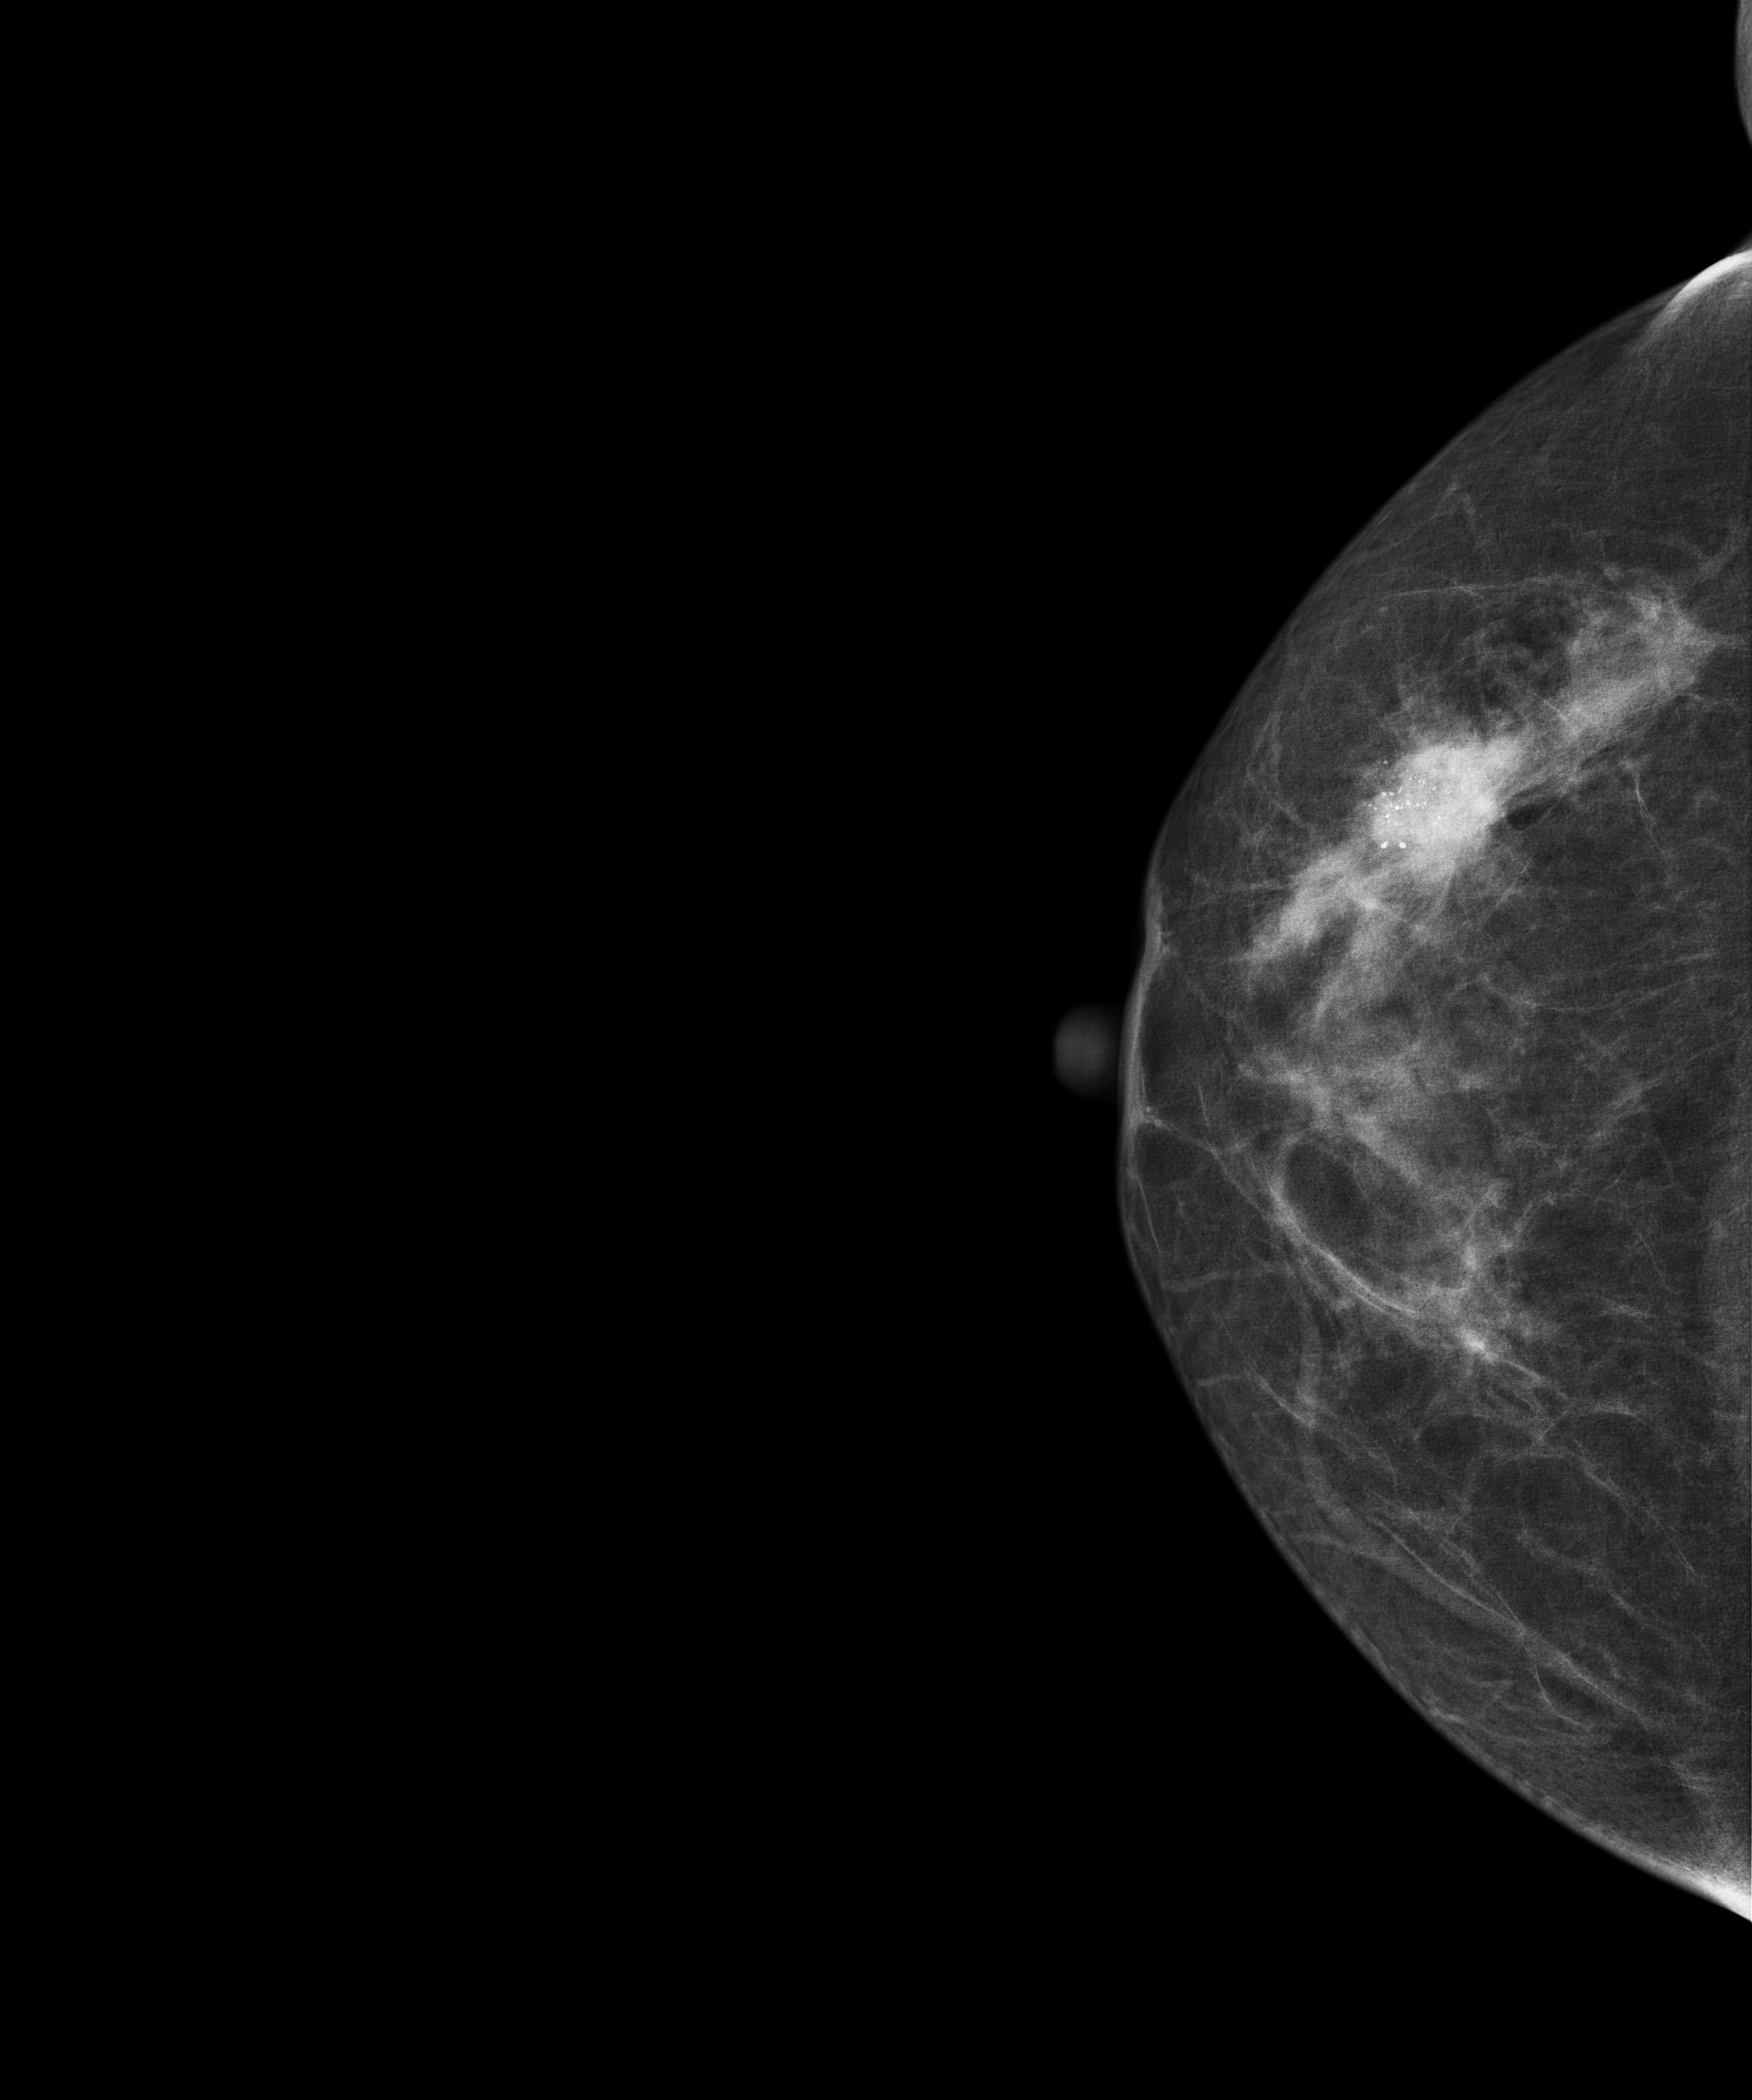
Digital mammography. Right breast, cranio-caudal projection. Patient age 53.
This breast has a mass and calcifications, histologically confirmed malignant.